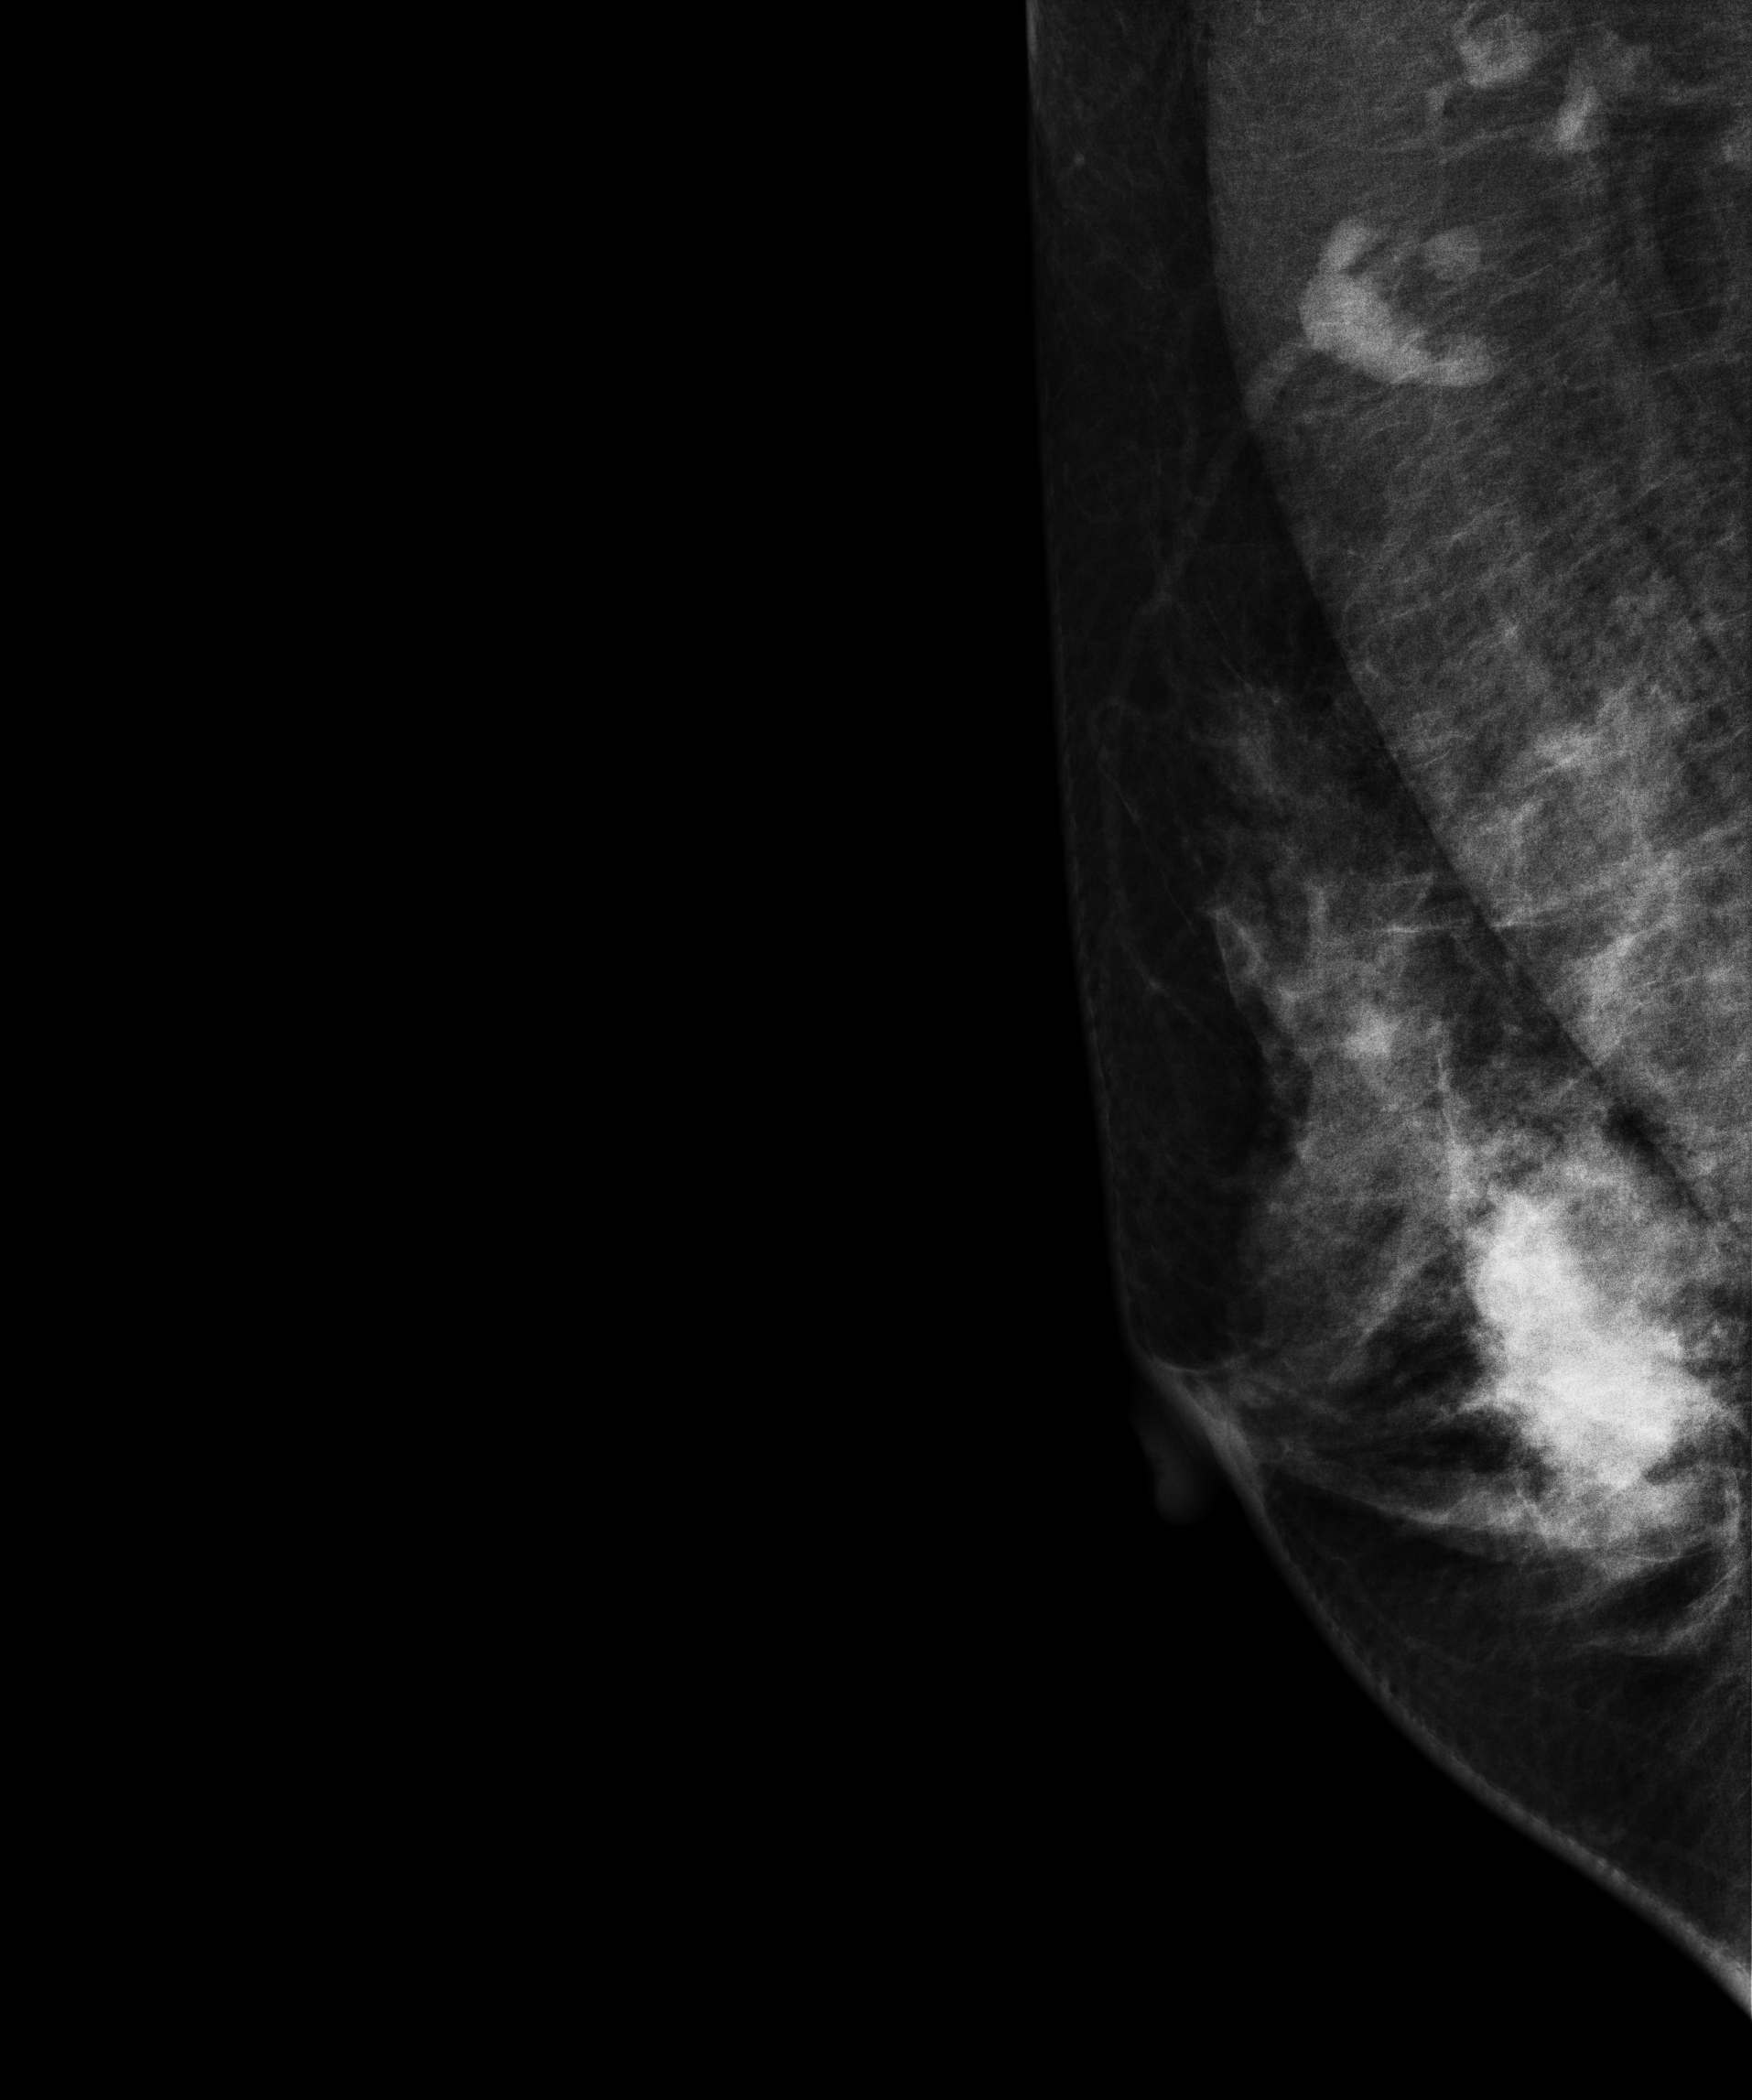
Right-breast mammogram, MLO. 43 y/o patient.
This breast has a mass, pathology-confirmed malignant.